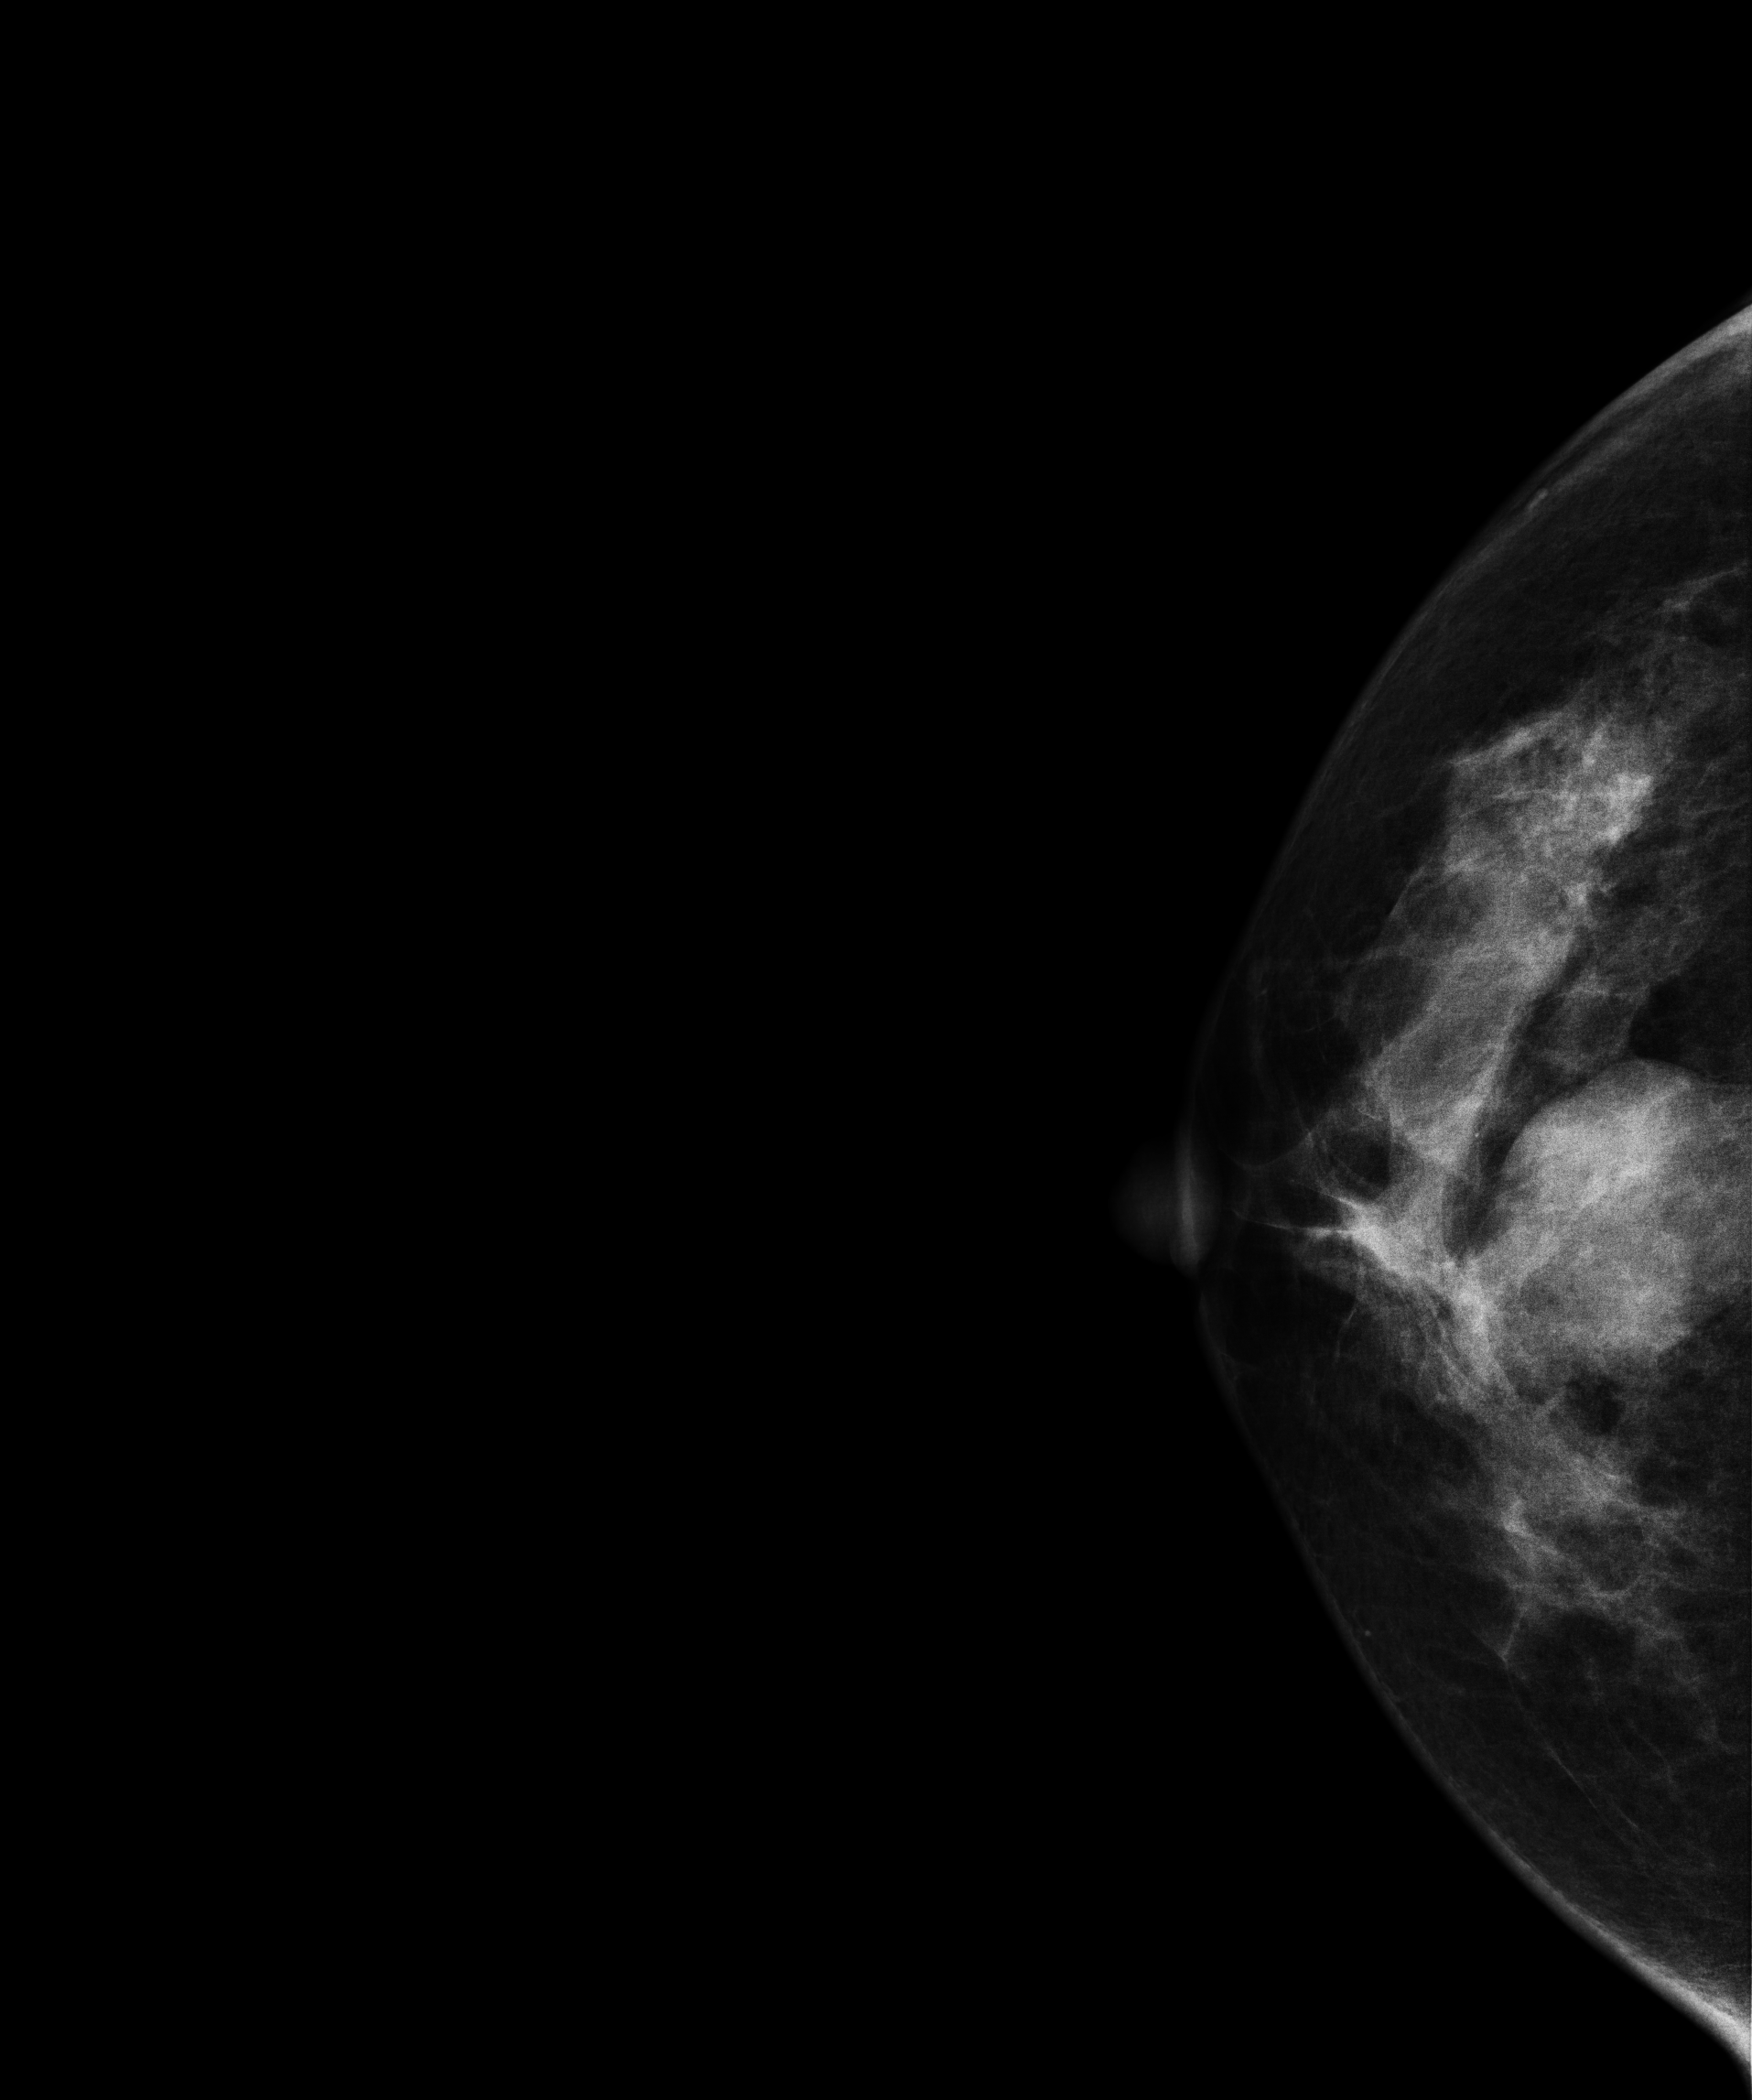
Right-breast mammogram, cranio-caudal. Patient age 36.
This breast has a mass, biopsy-confirmed benign.